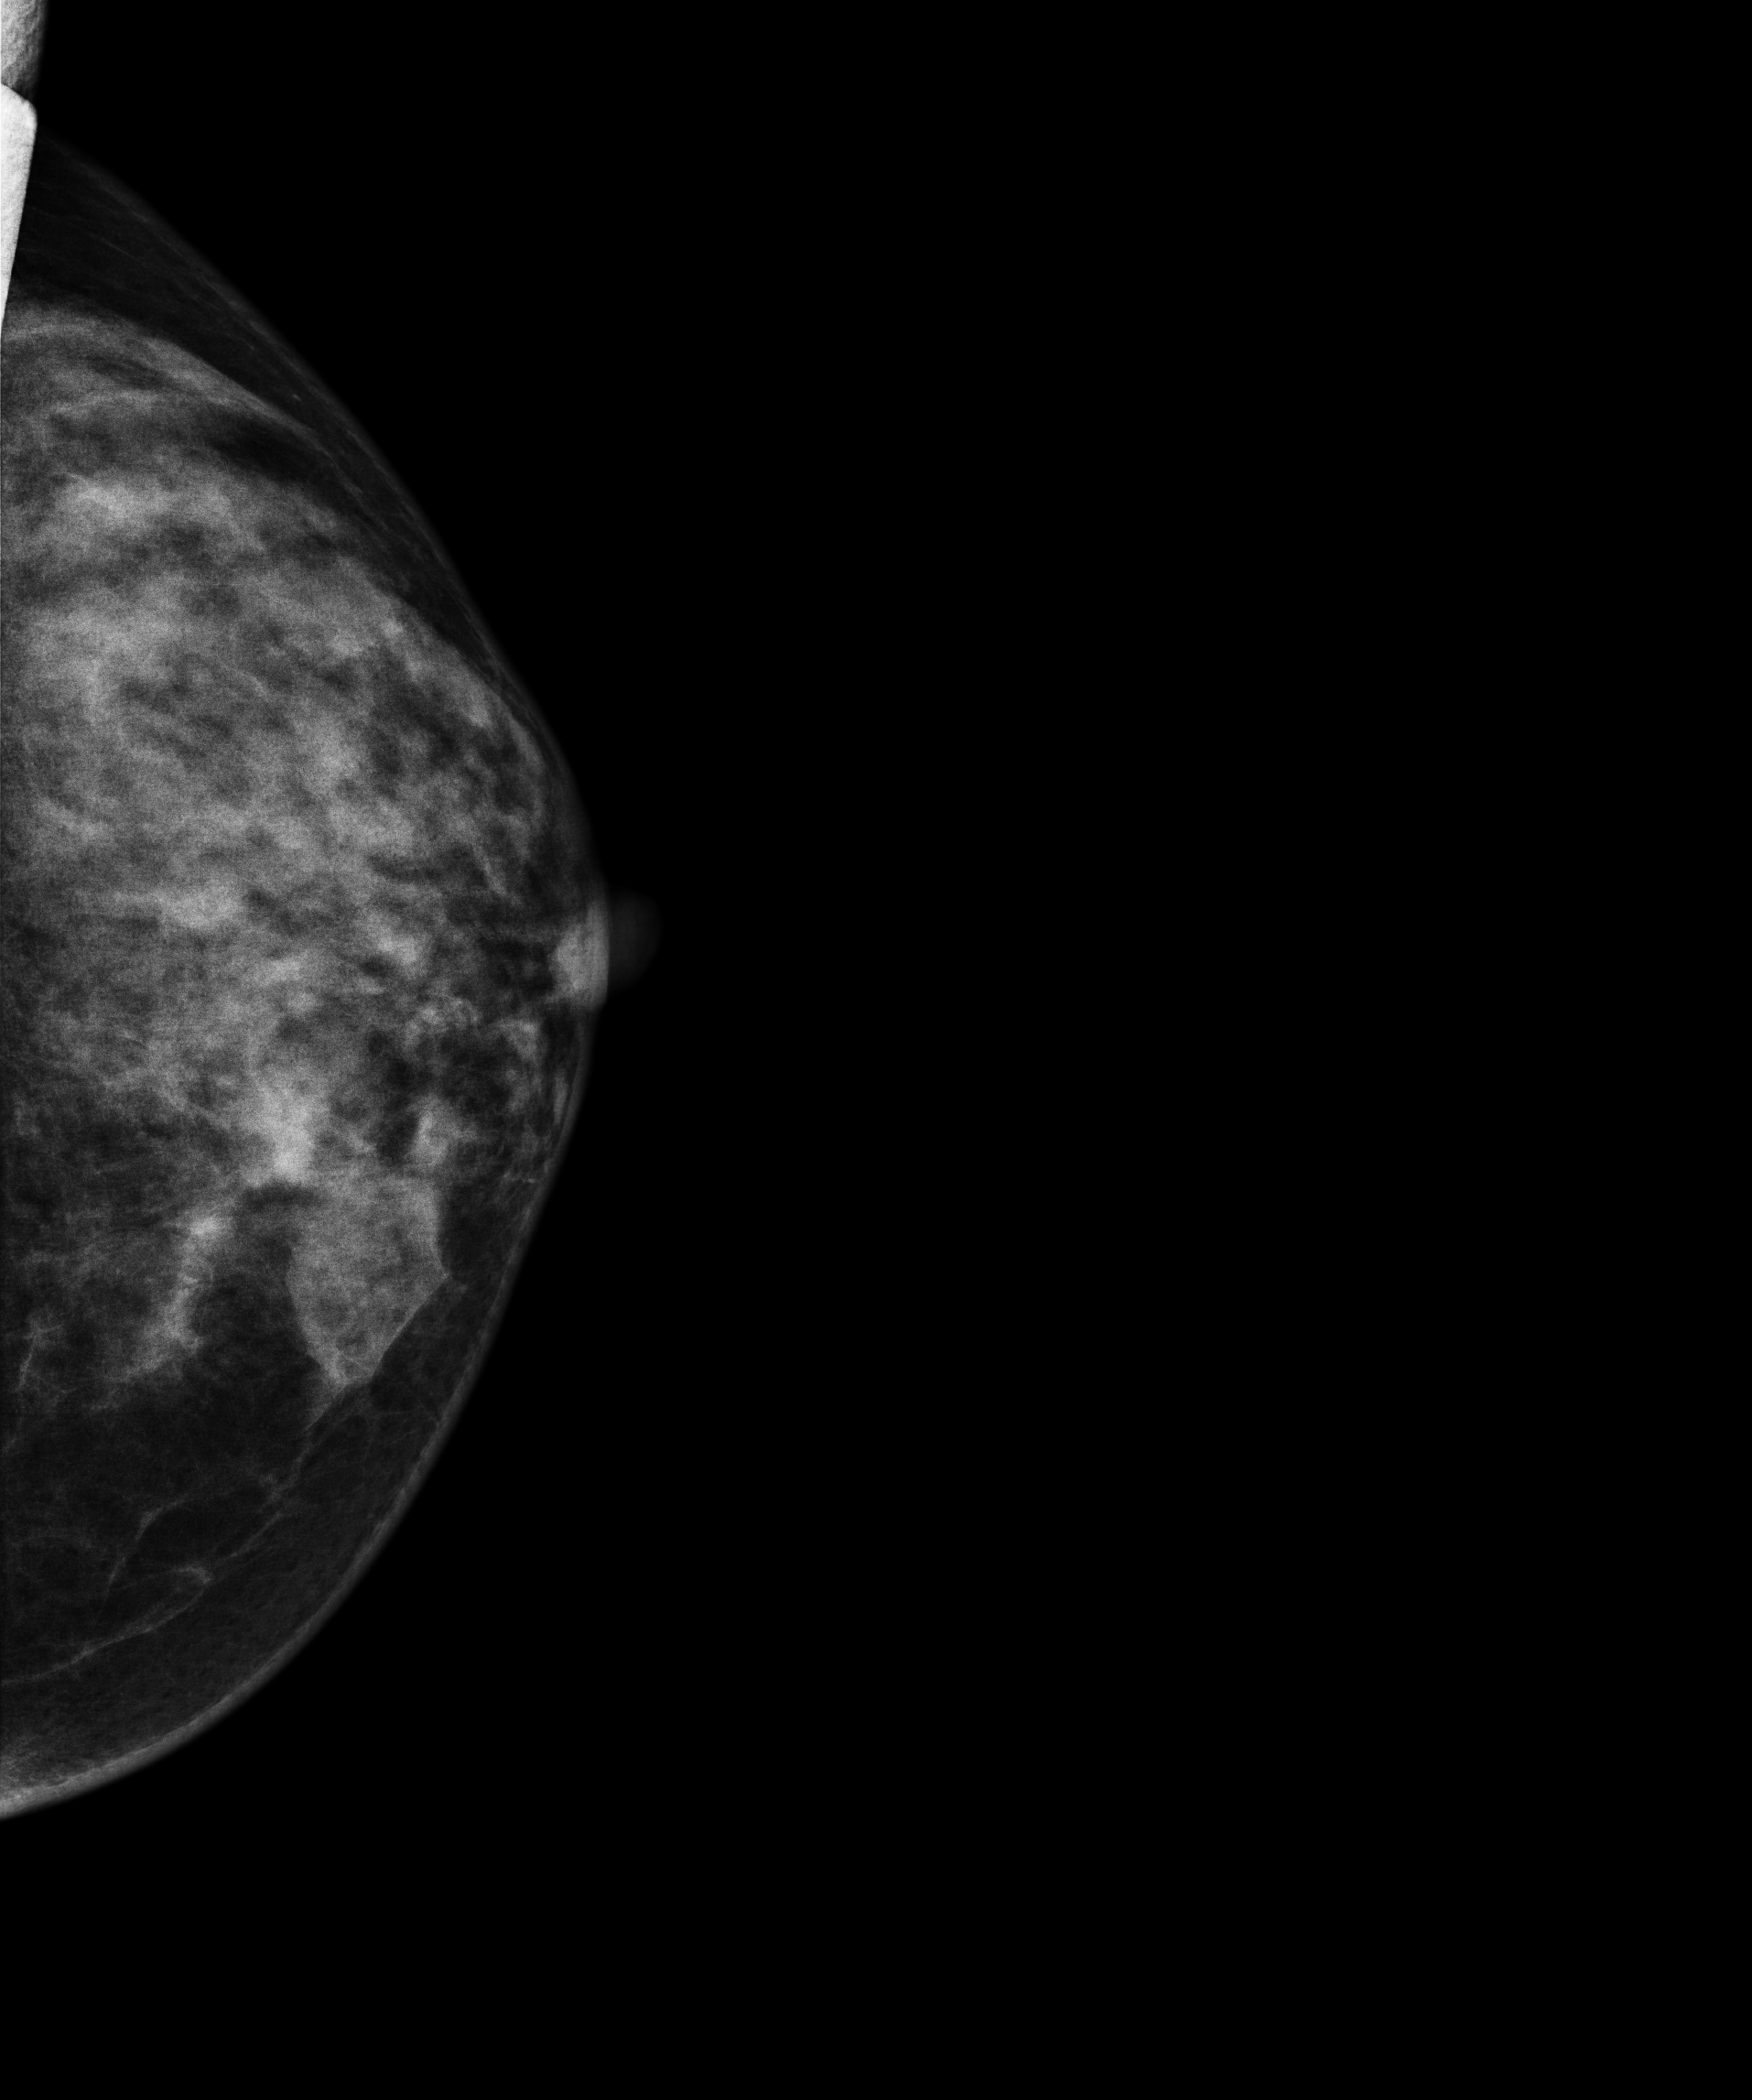
Mammogram, left breast, cranio-caudal view. 43 y/o patient.
Contralateral breast — no documented abnormality on this side.